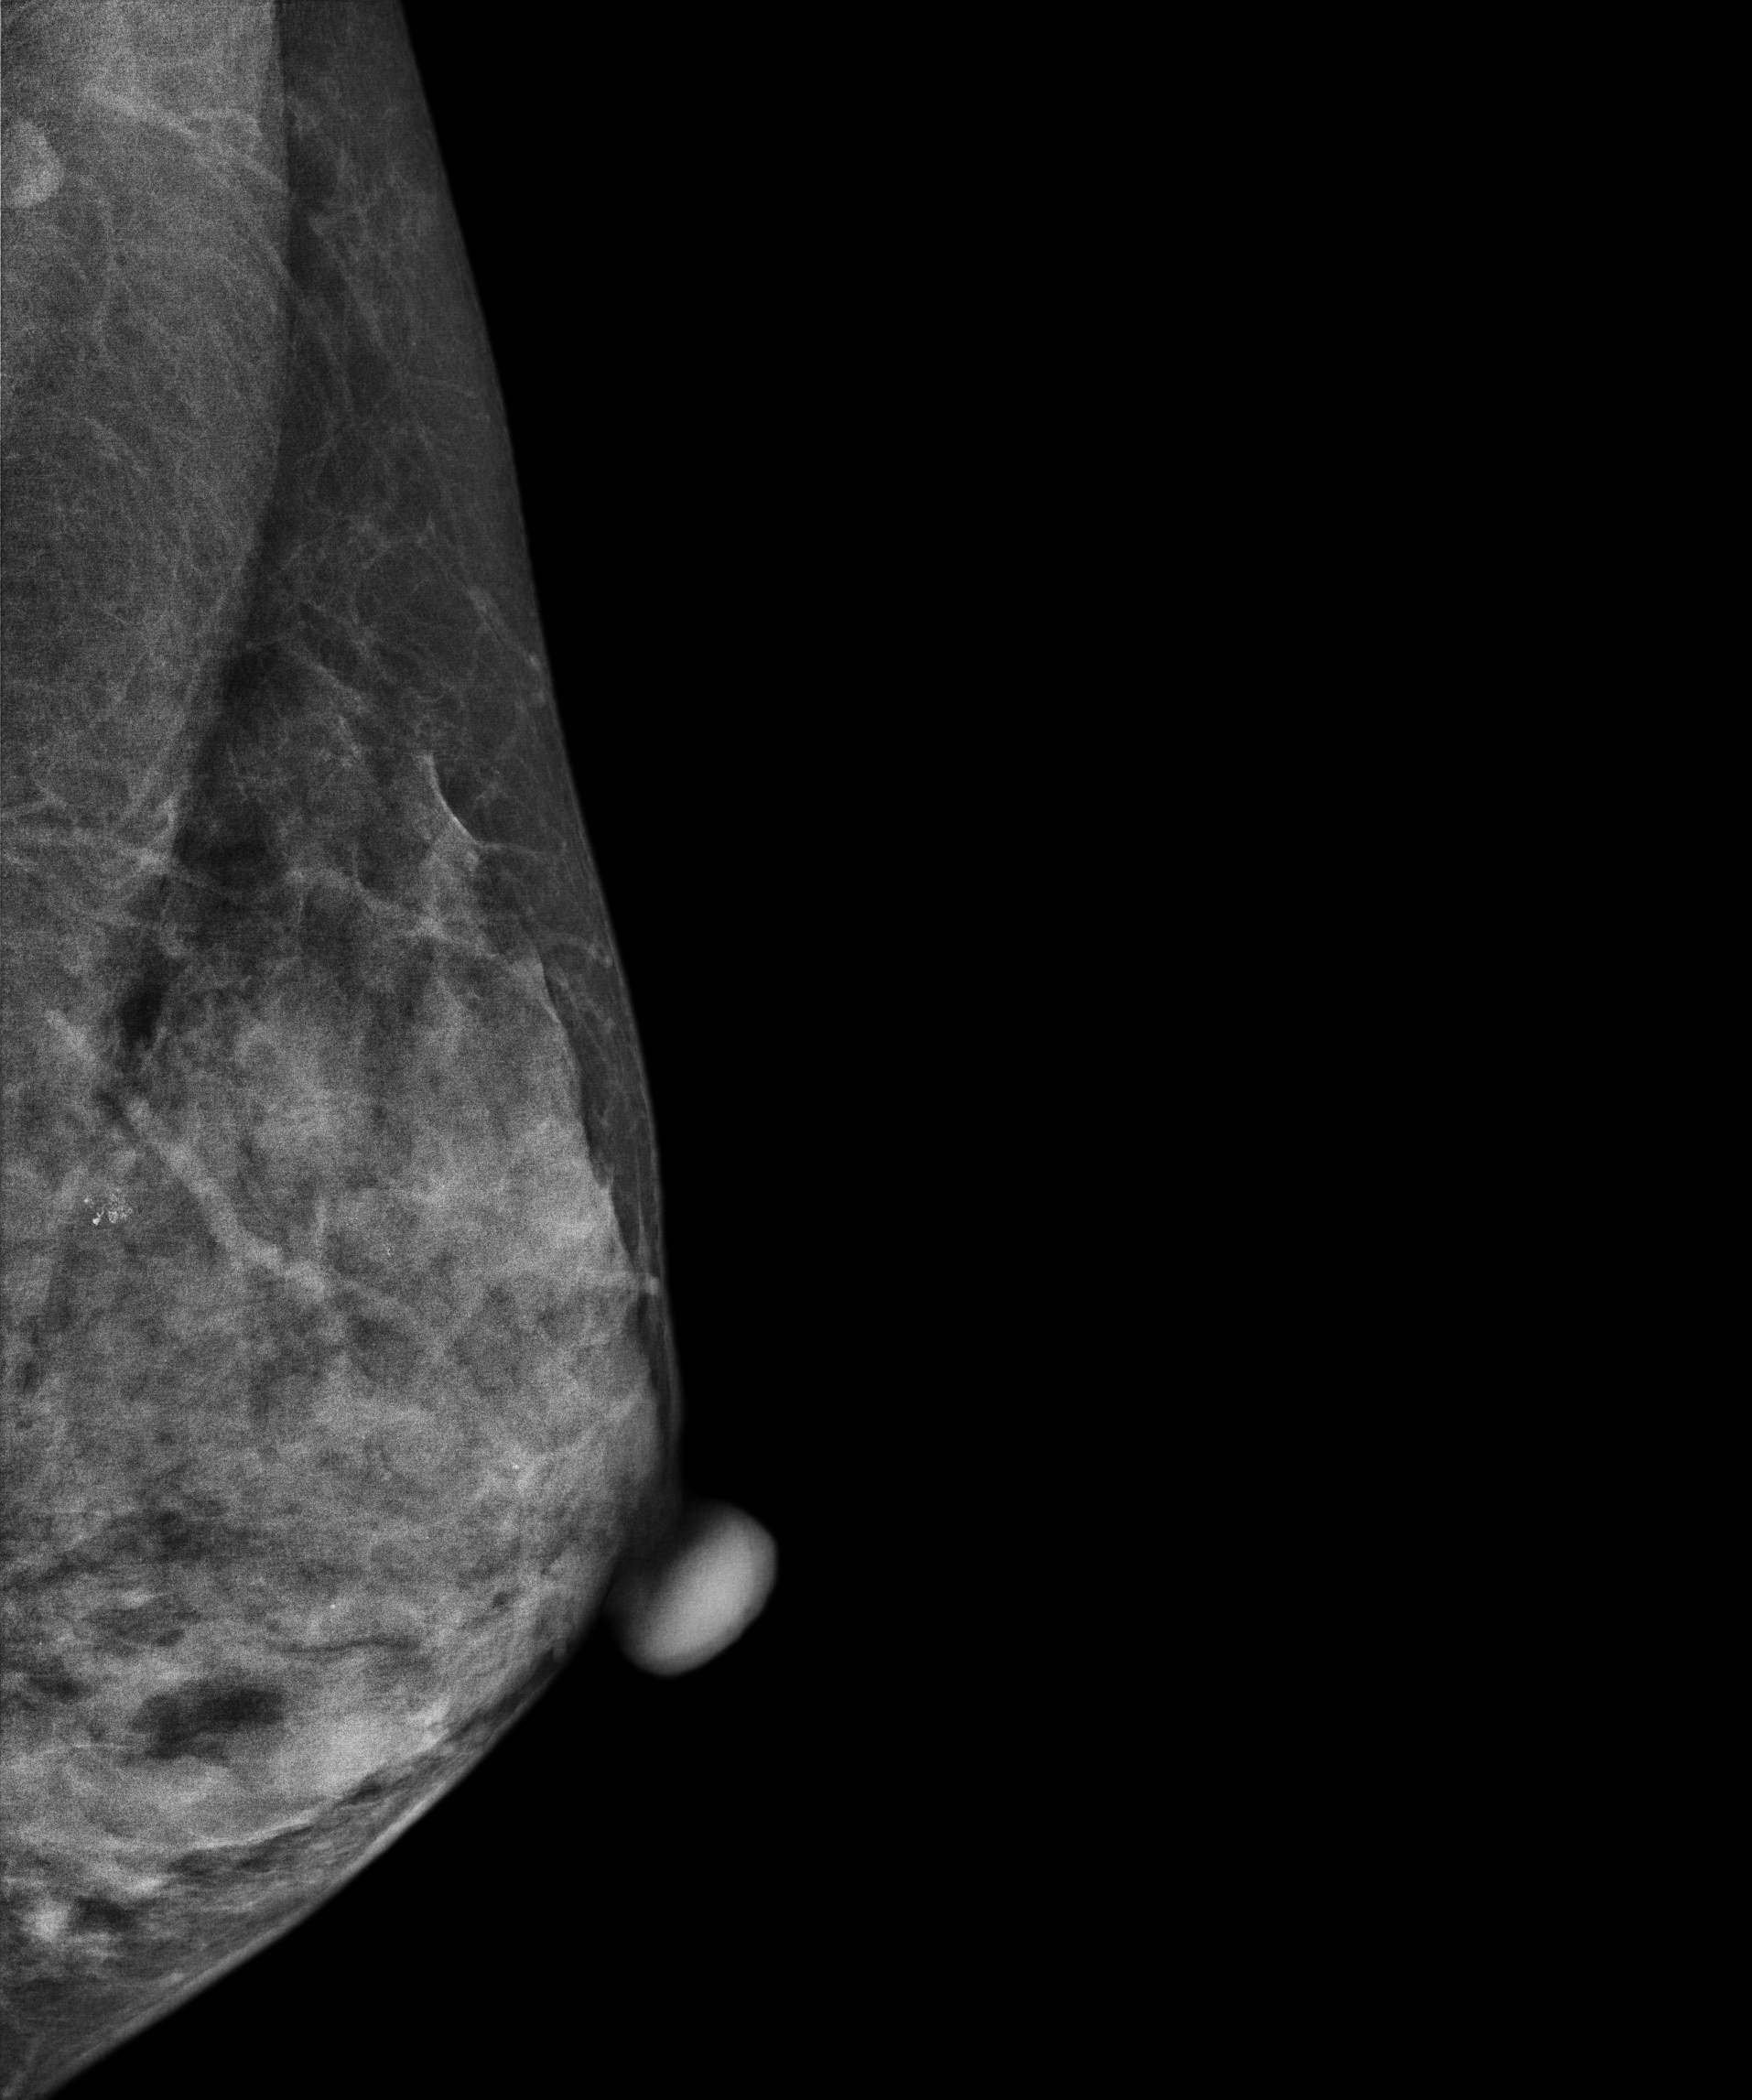
Mammogram — left MLO. Patient age 47.
This breast has a mass and calcifications, biopsy-proven malignant. Molecular subtype: luminal A.